Digital mammography. Left breast, medio-lateral oblique projection. Patient age 33.
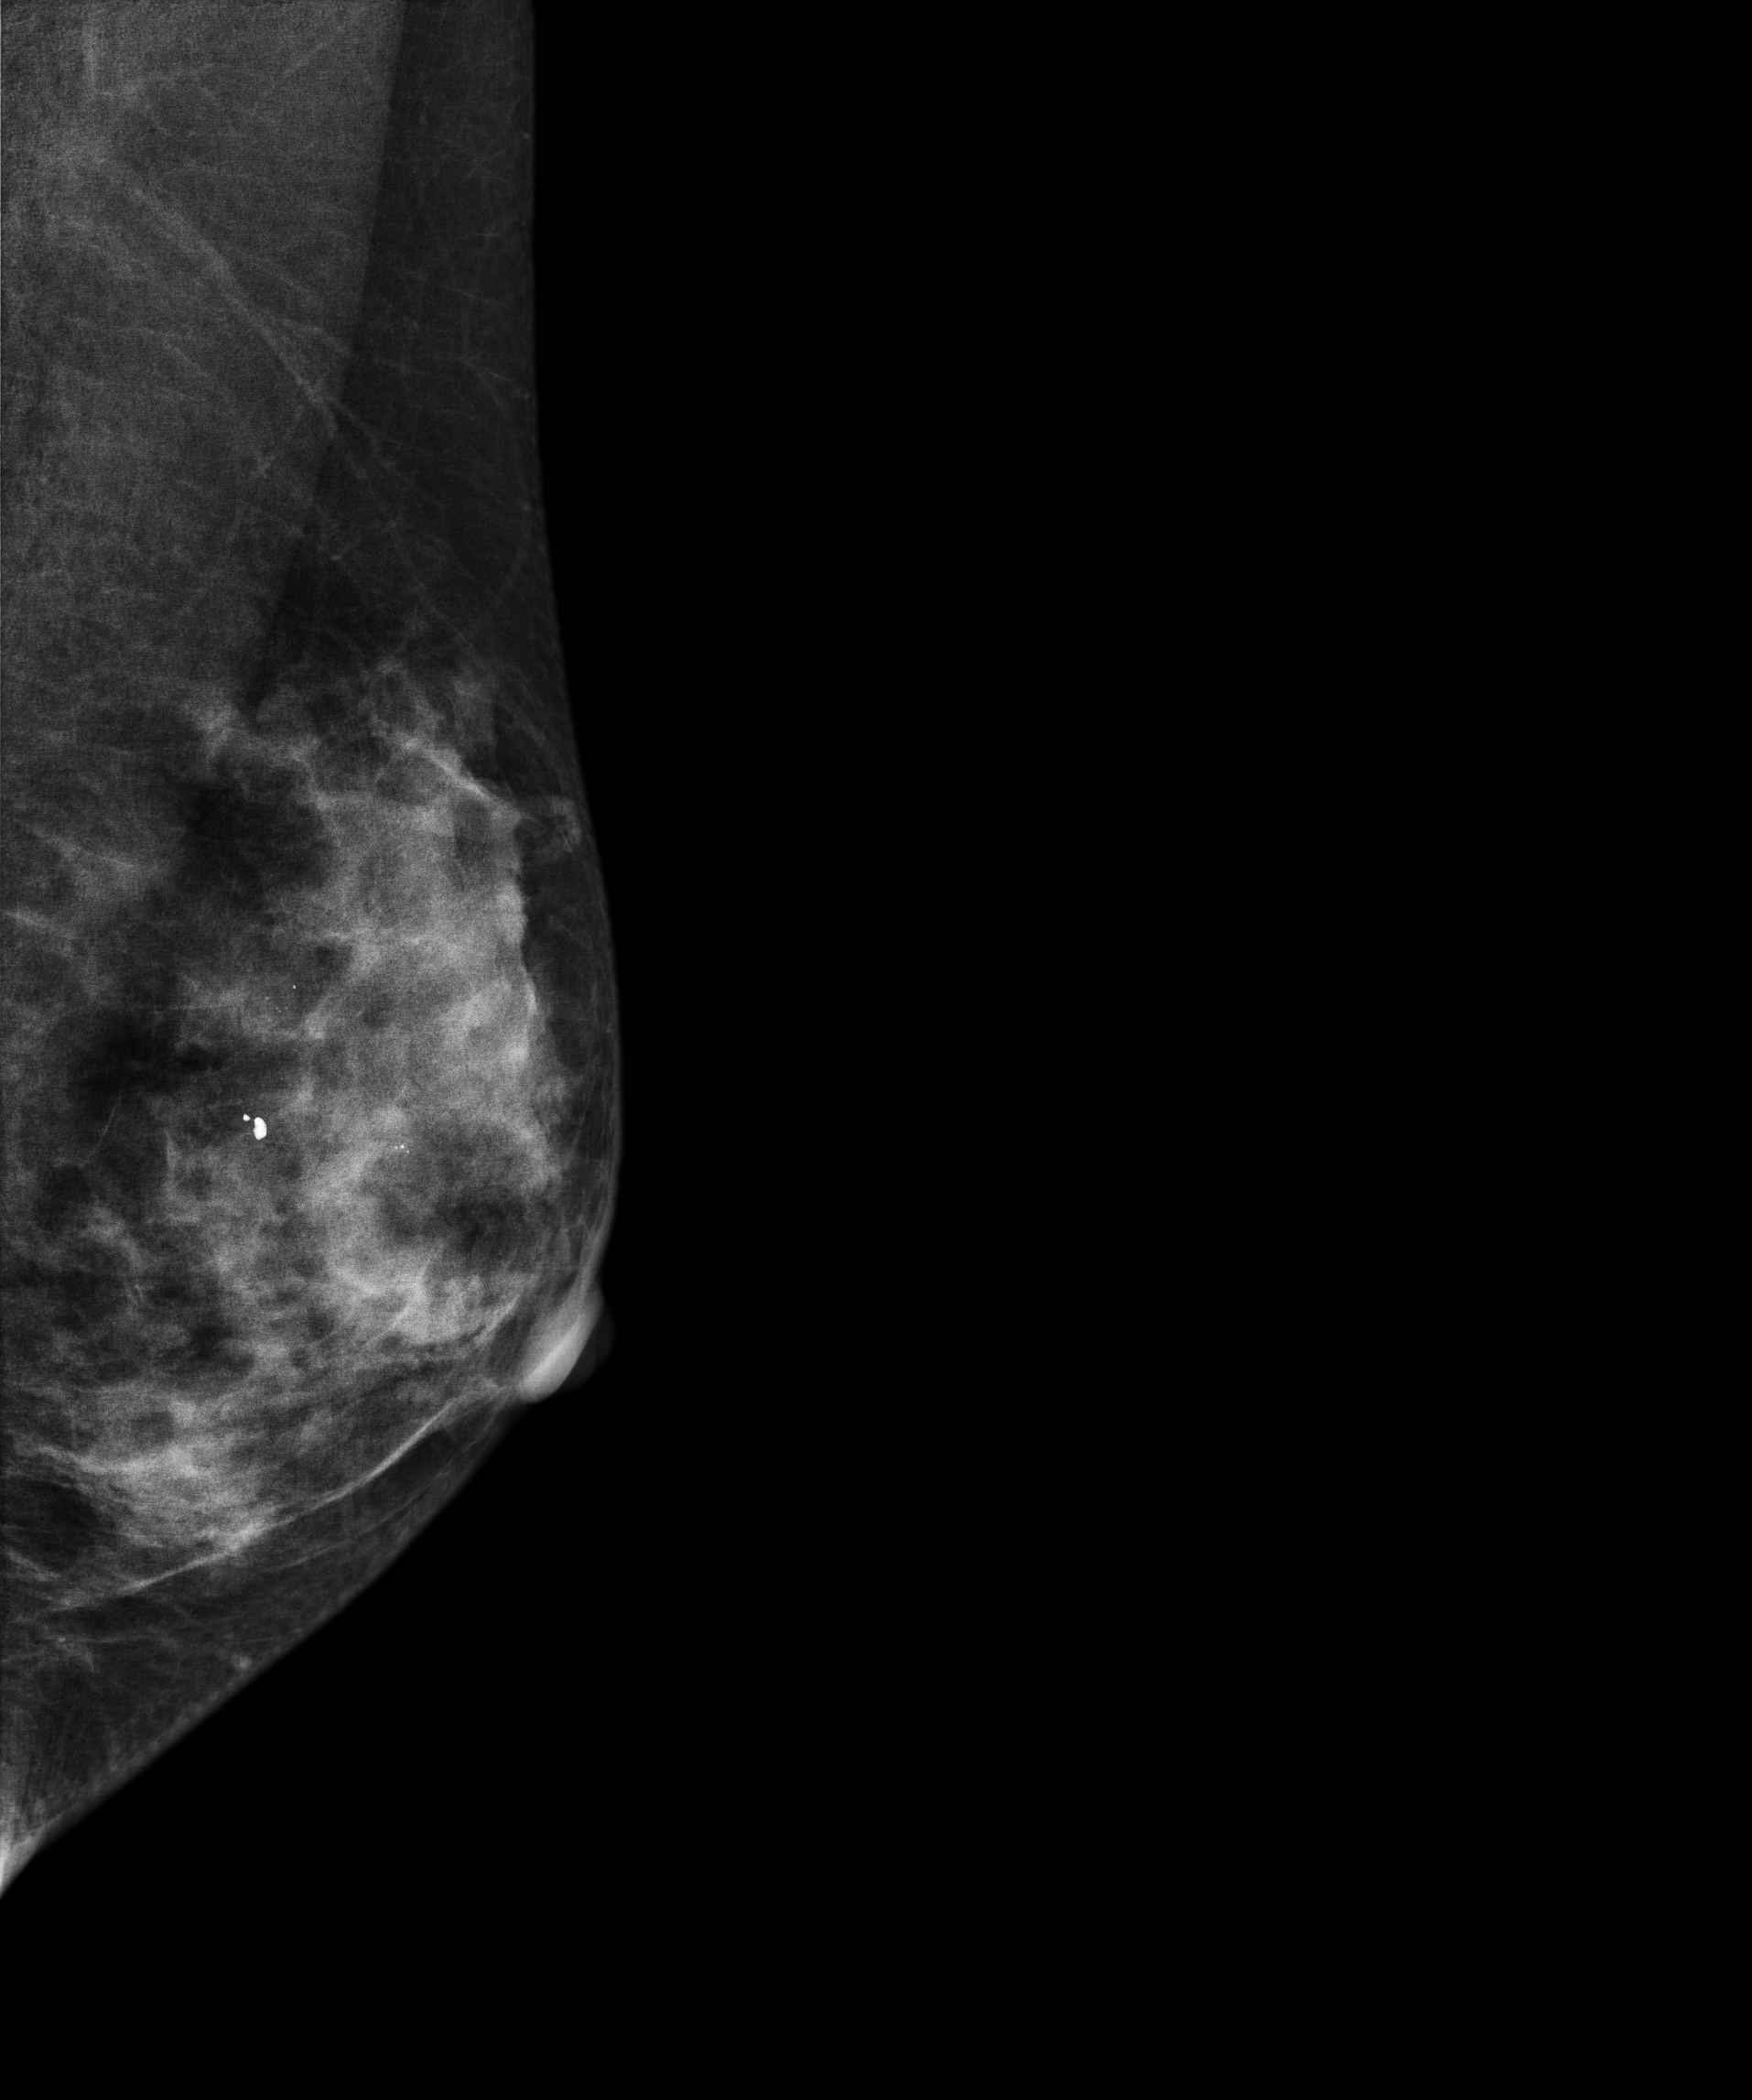
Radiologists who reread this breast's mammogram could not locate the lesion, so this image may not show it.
This breast has a mass and calcifications, histologically confirmed benign.